Right-breast mammogram, CC. 39 y/o patient.
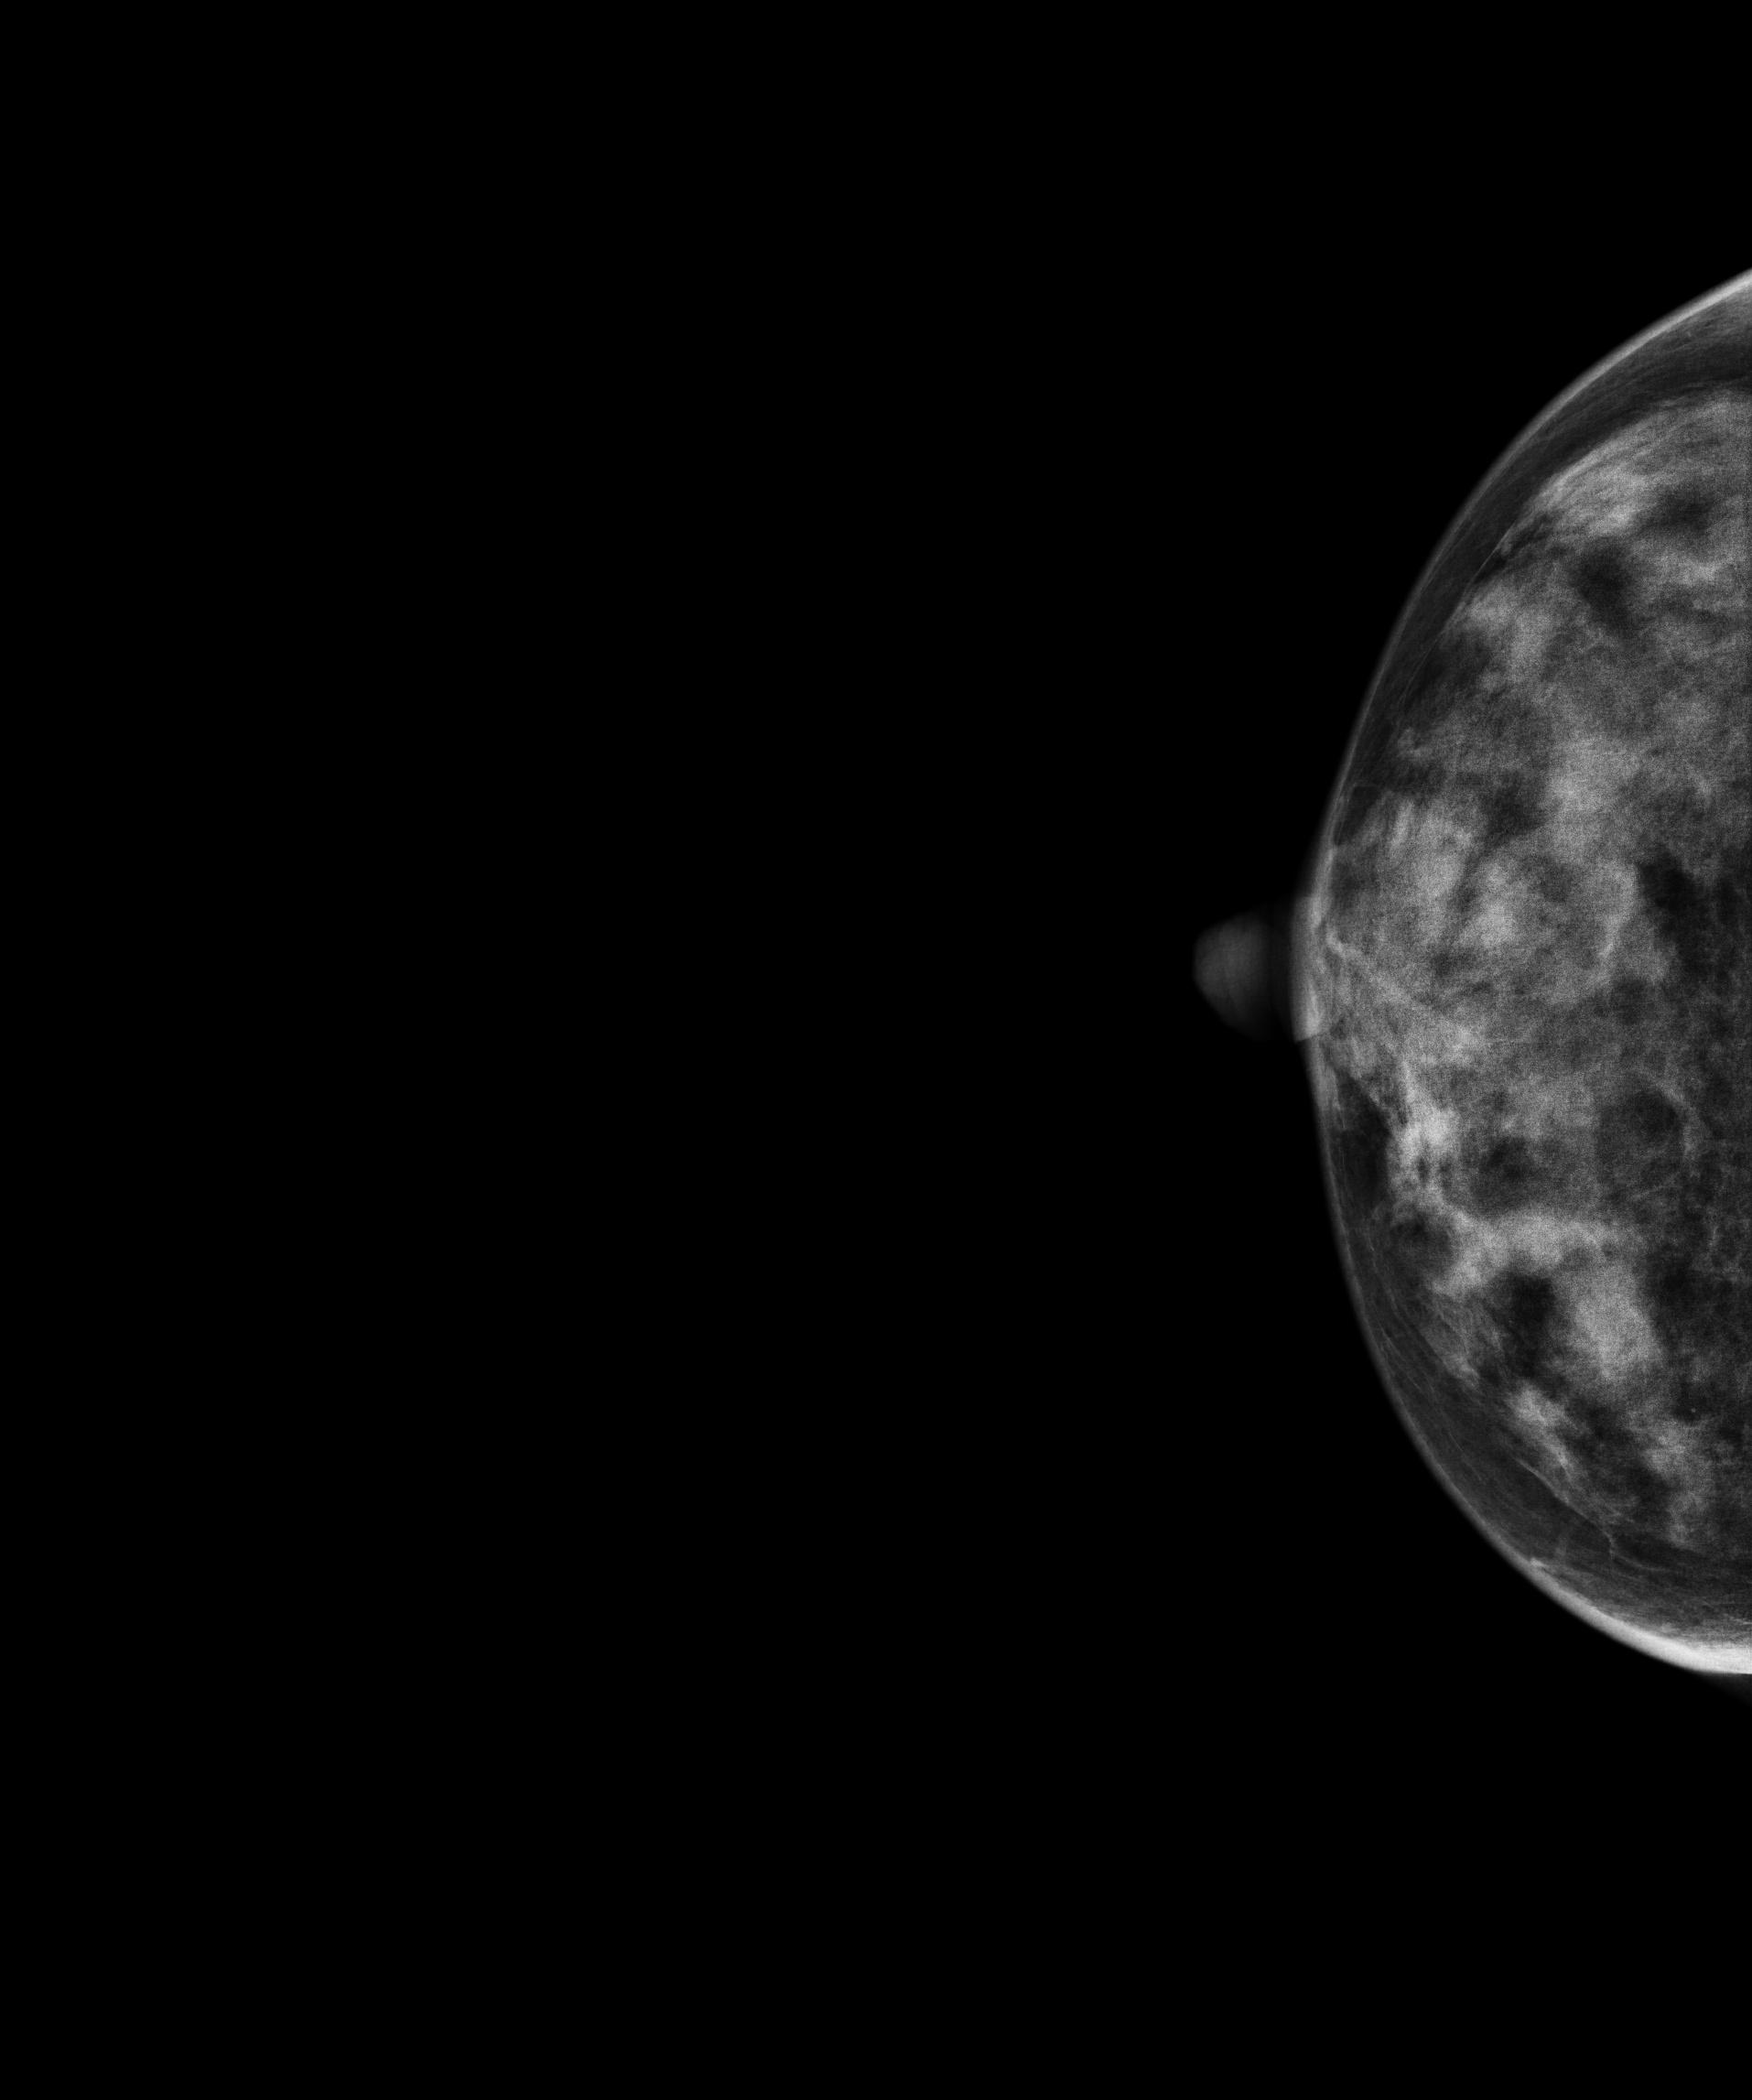
This breast has a mass, biopsy-confirmed malignant. Molecular subtype: luminal B.